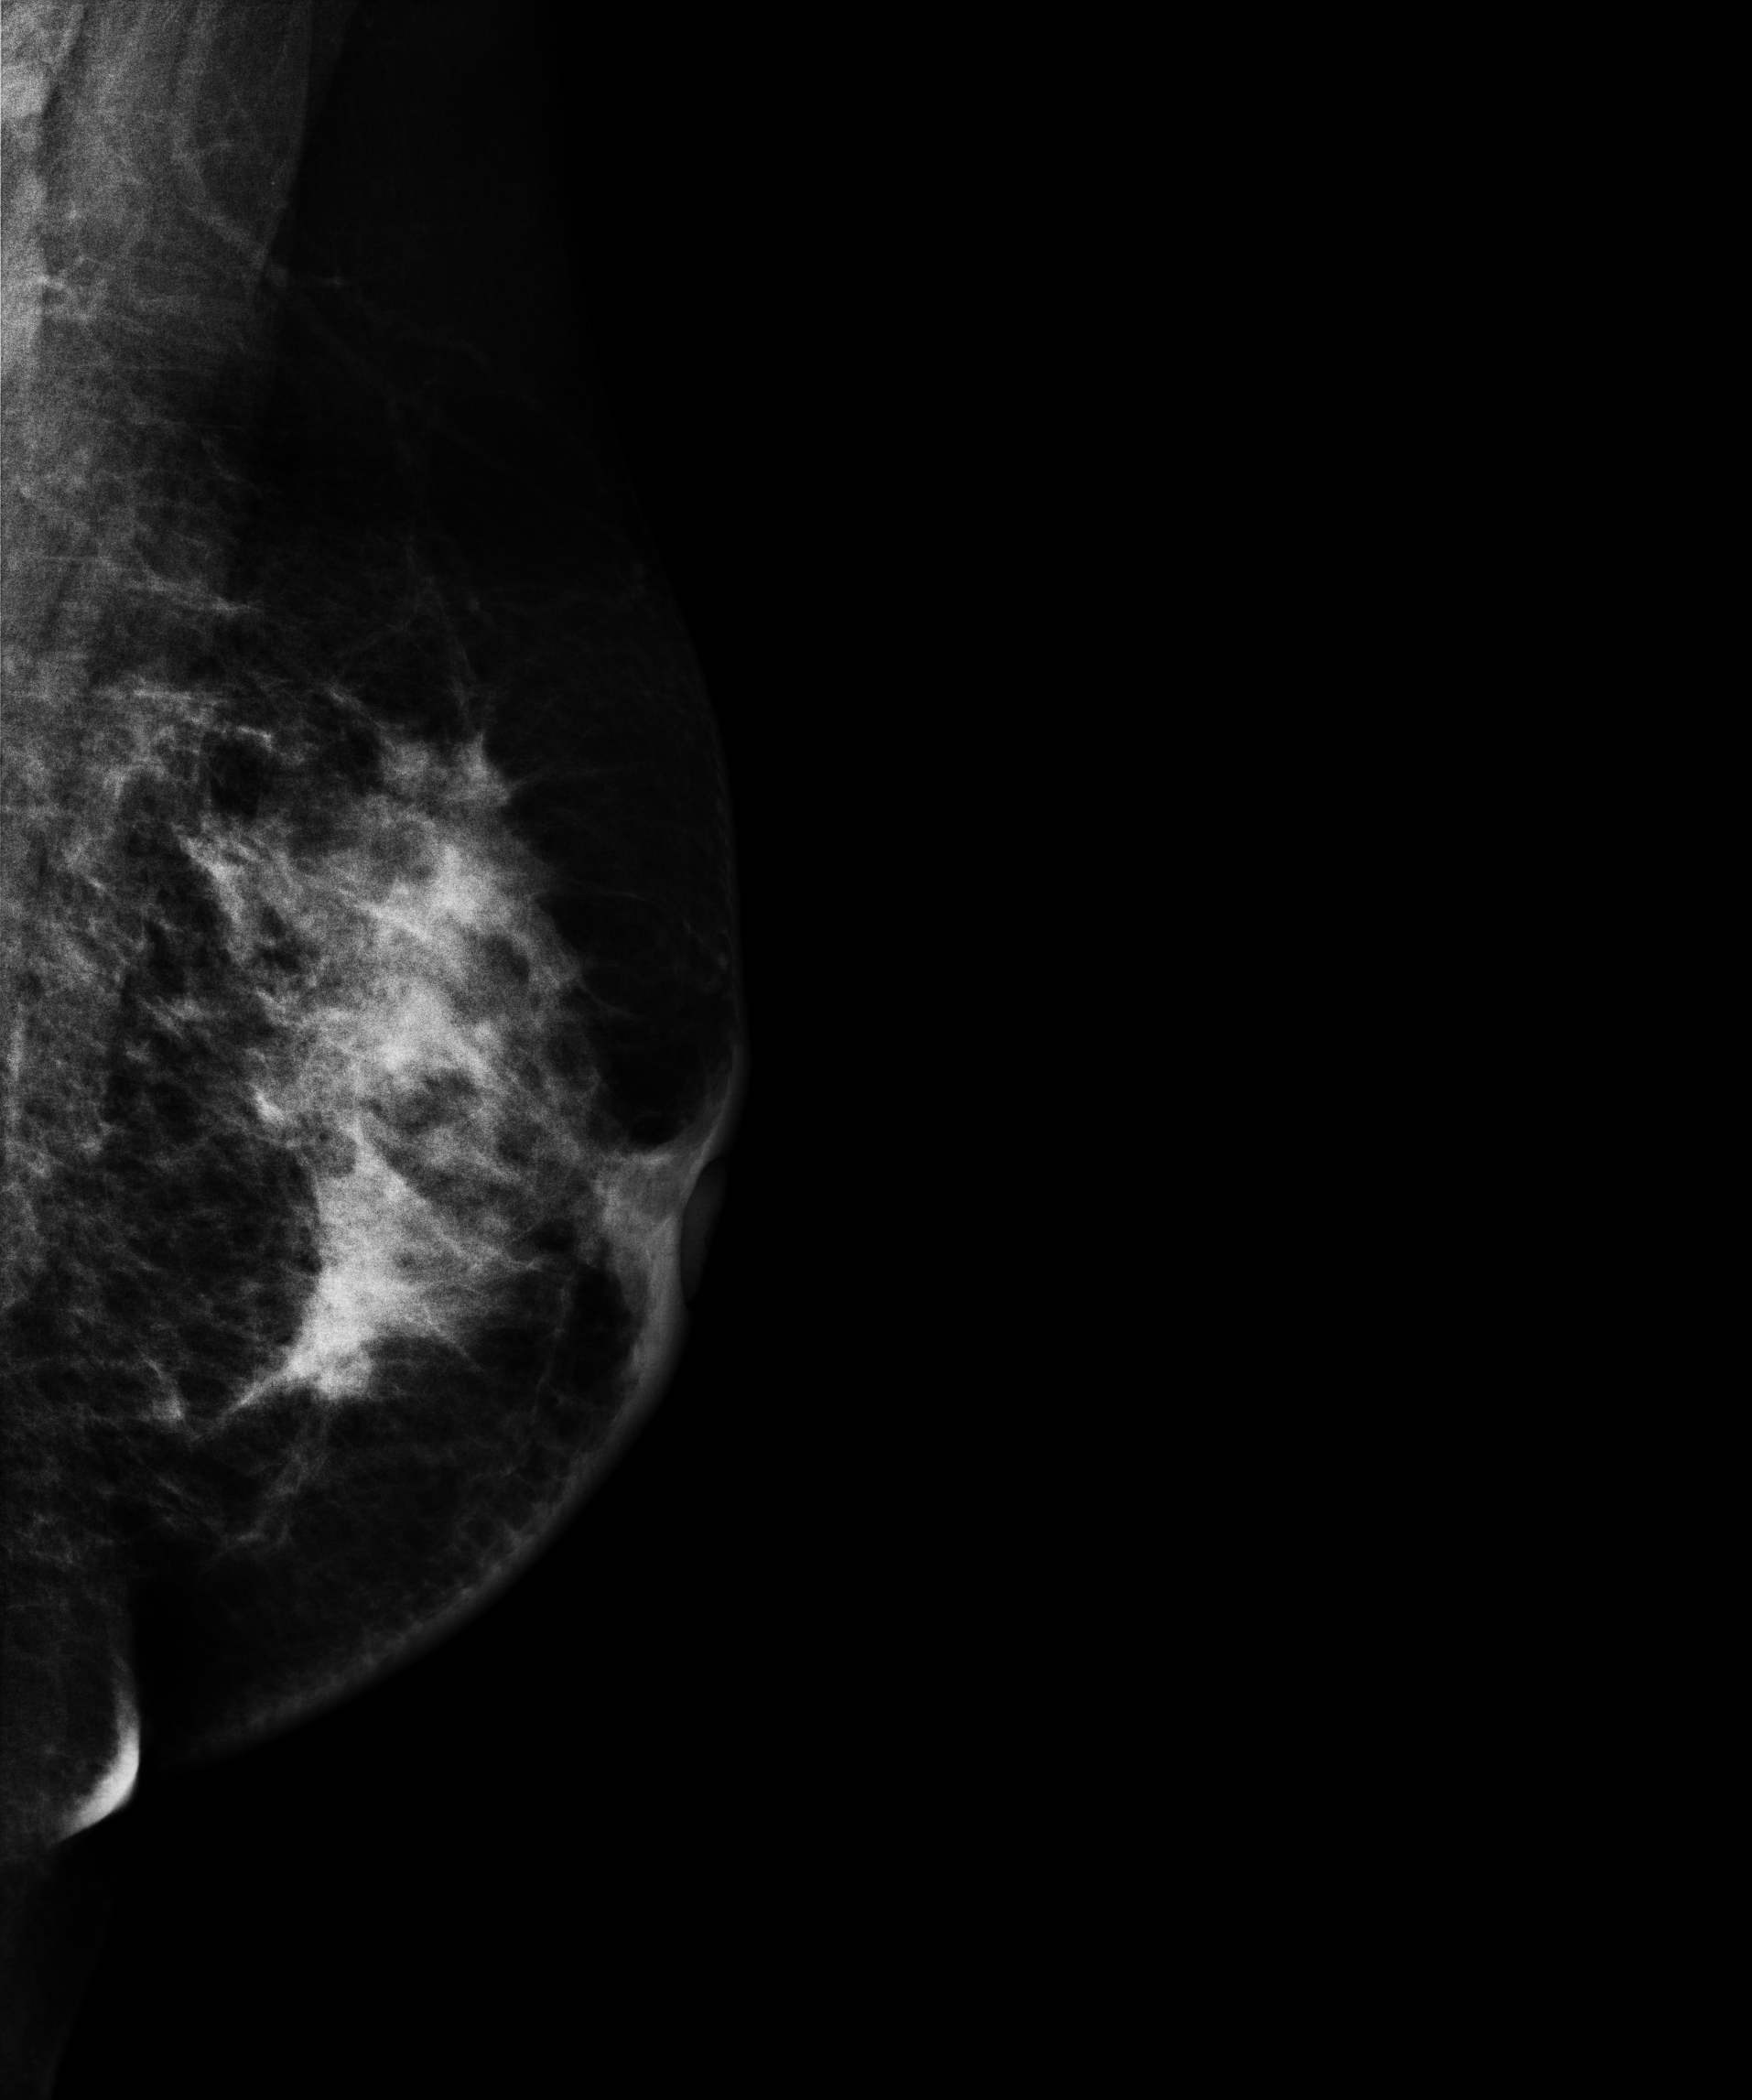
Digital mammography. Left breast, medio-lateral oblique projection. 59 y/o patient.
This breast has a mass, histologically confirmed malignant.